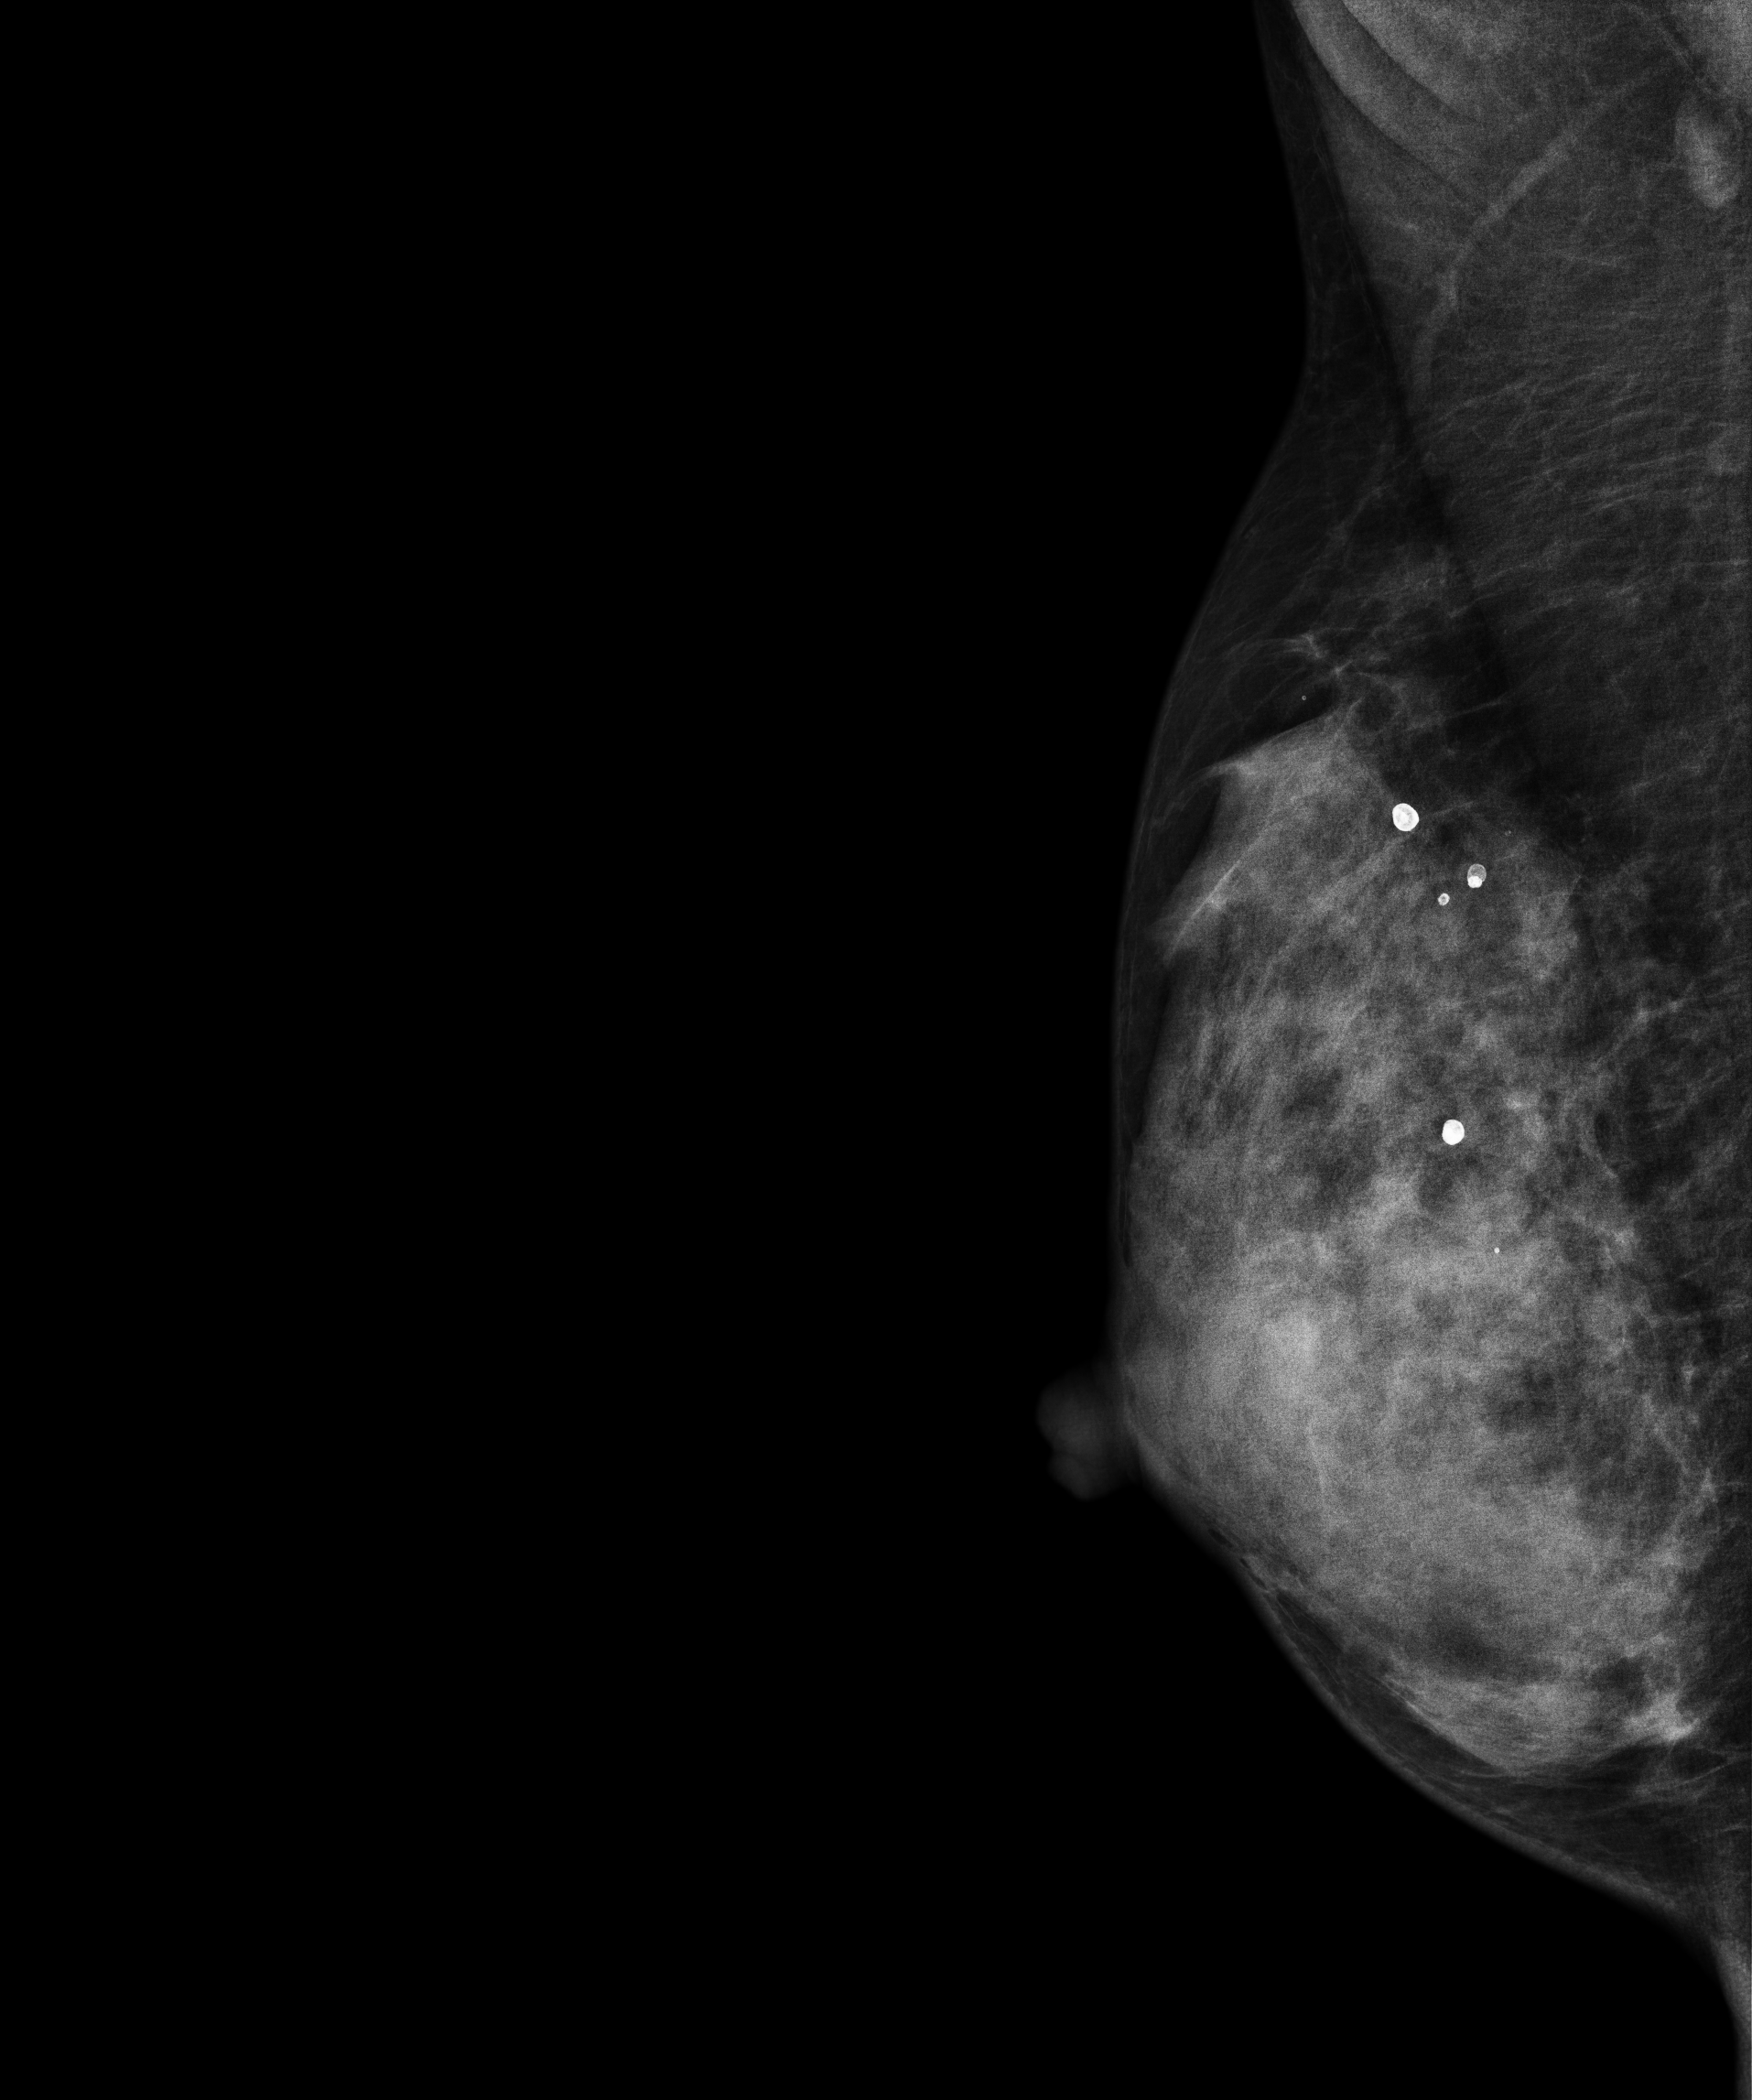
MLO mammogram of the right breast. 44 y/o patient.
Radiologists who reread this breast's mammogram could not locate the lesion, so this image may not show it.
This breast has a mass and calcifications, biopsy-confirmed malignant. Molecular subtype: luminal B.